Digital mammography. Right breast, cranio-caudal projection. Patient age 59.
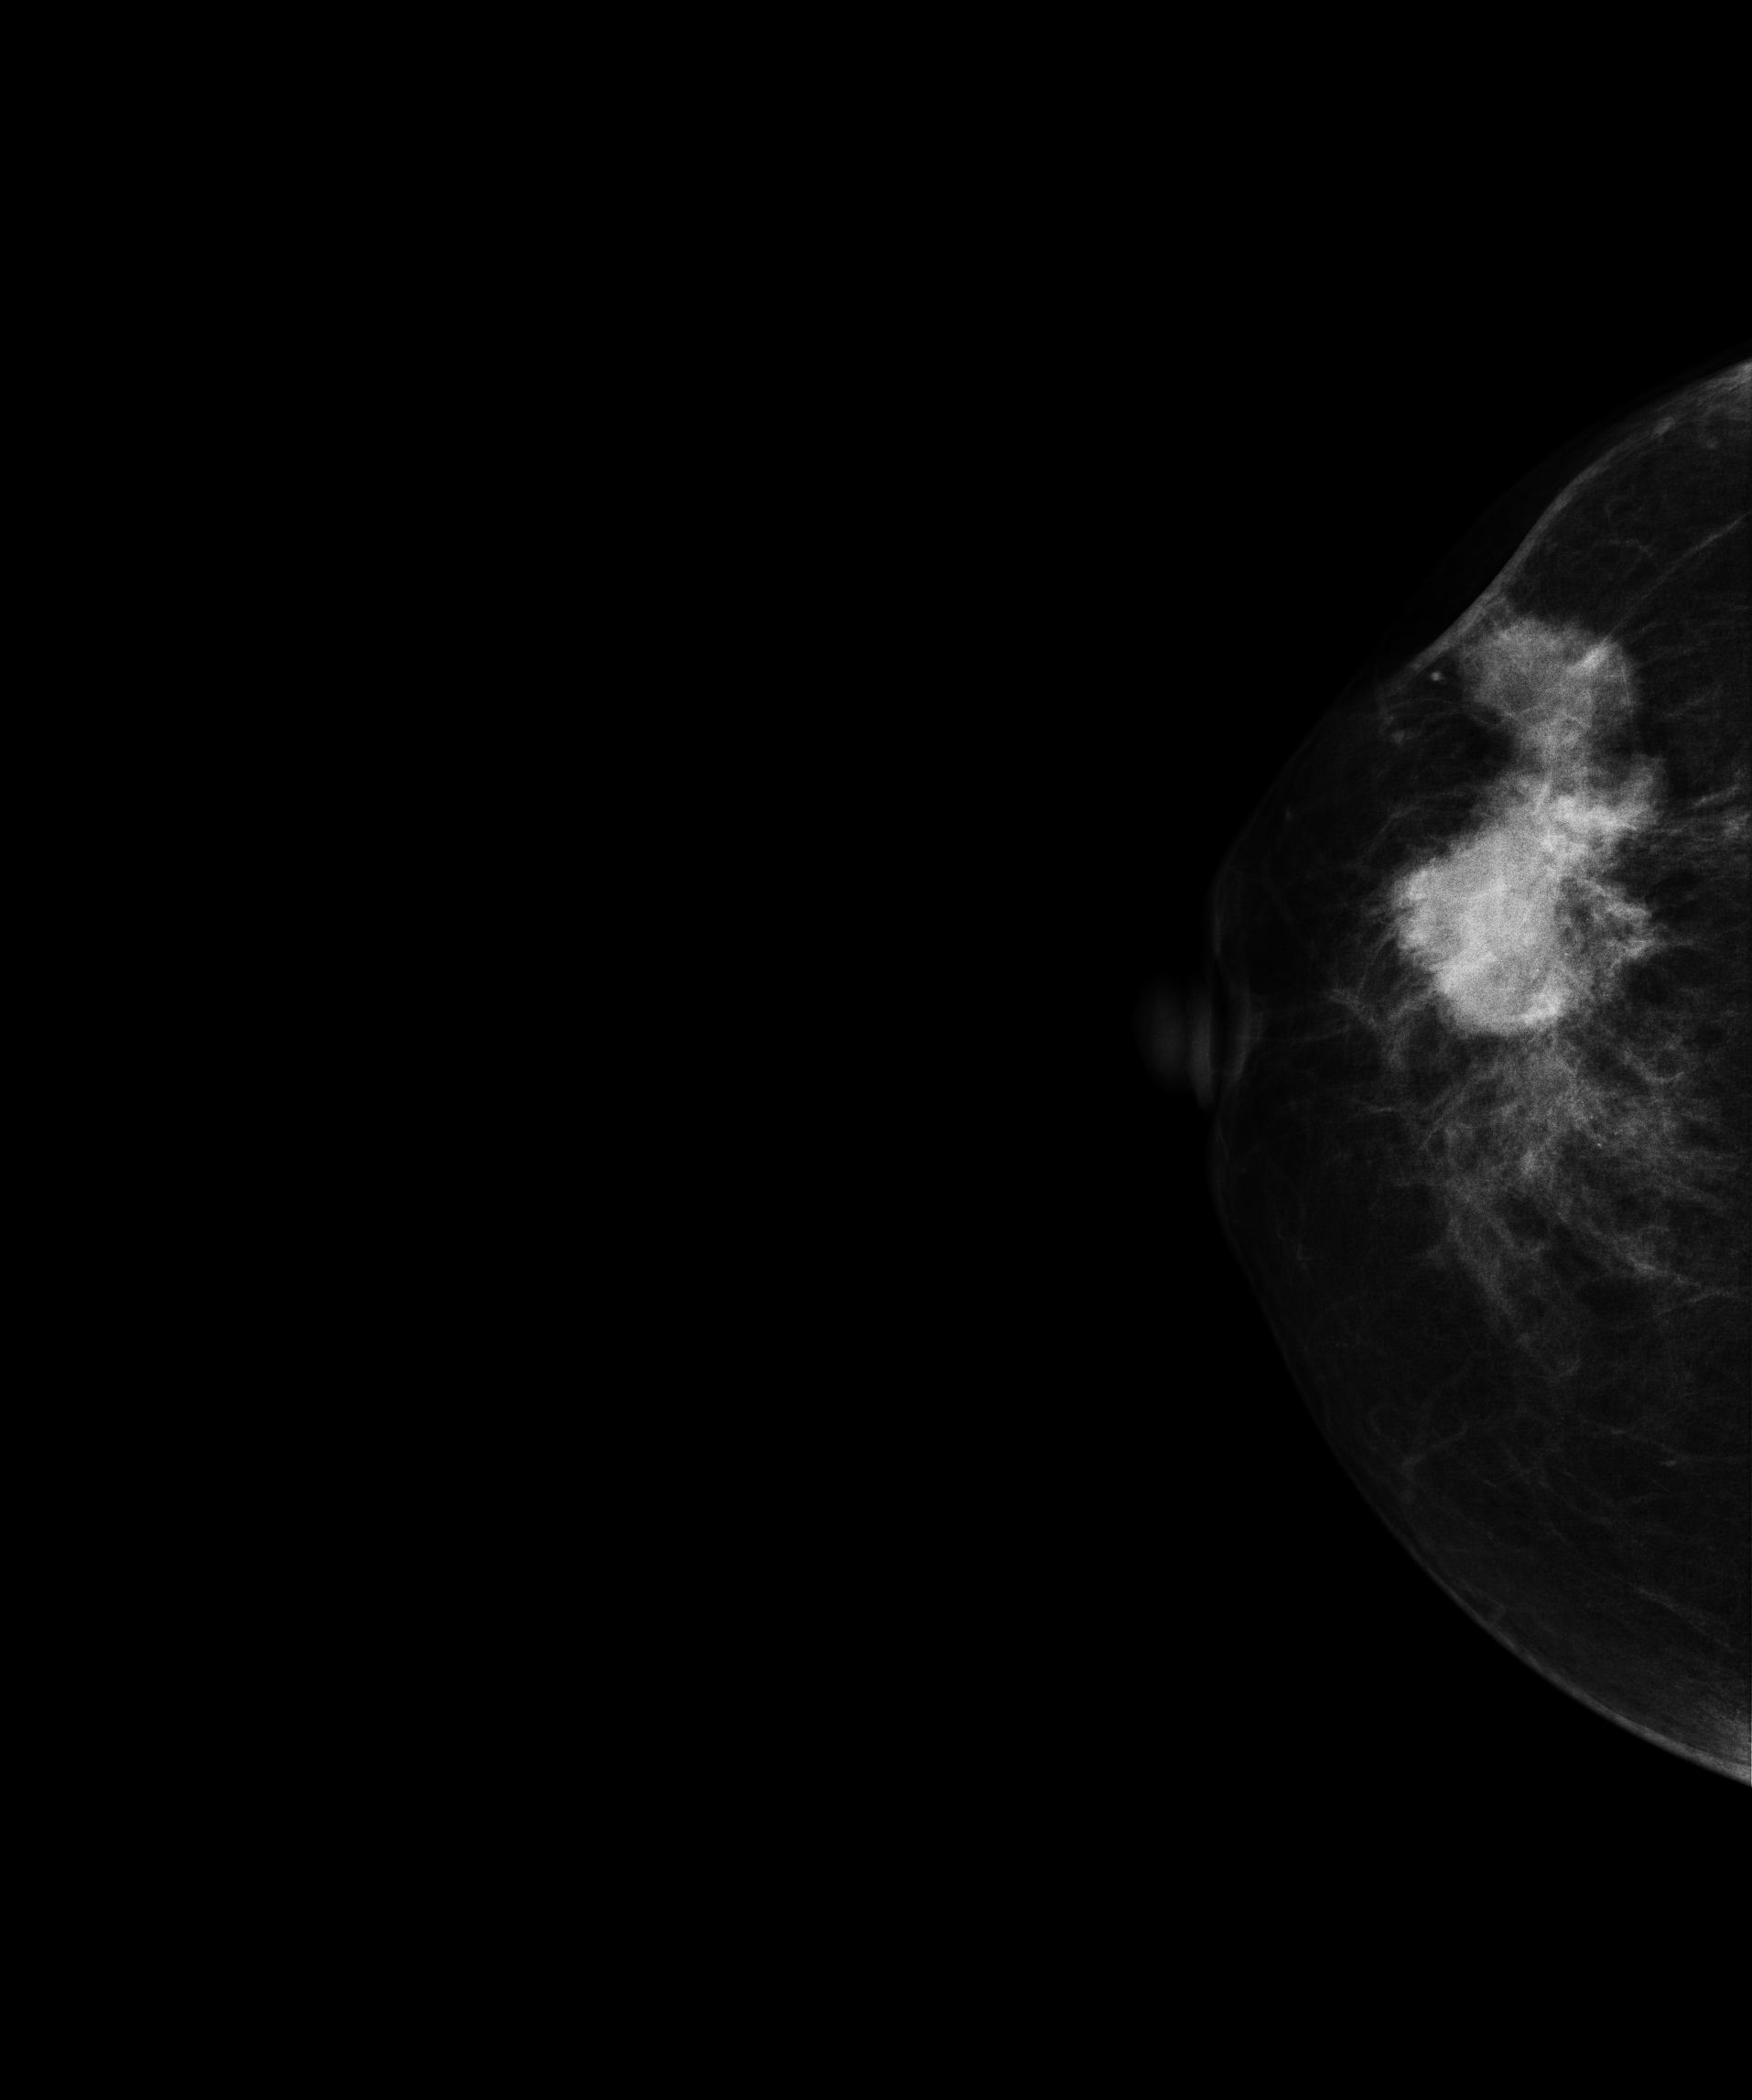
This breast has a mass, pathology-confirmed malignant.